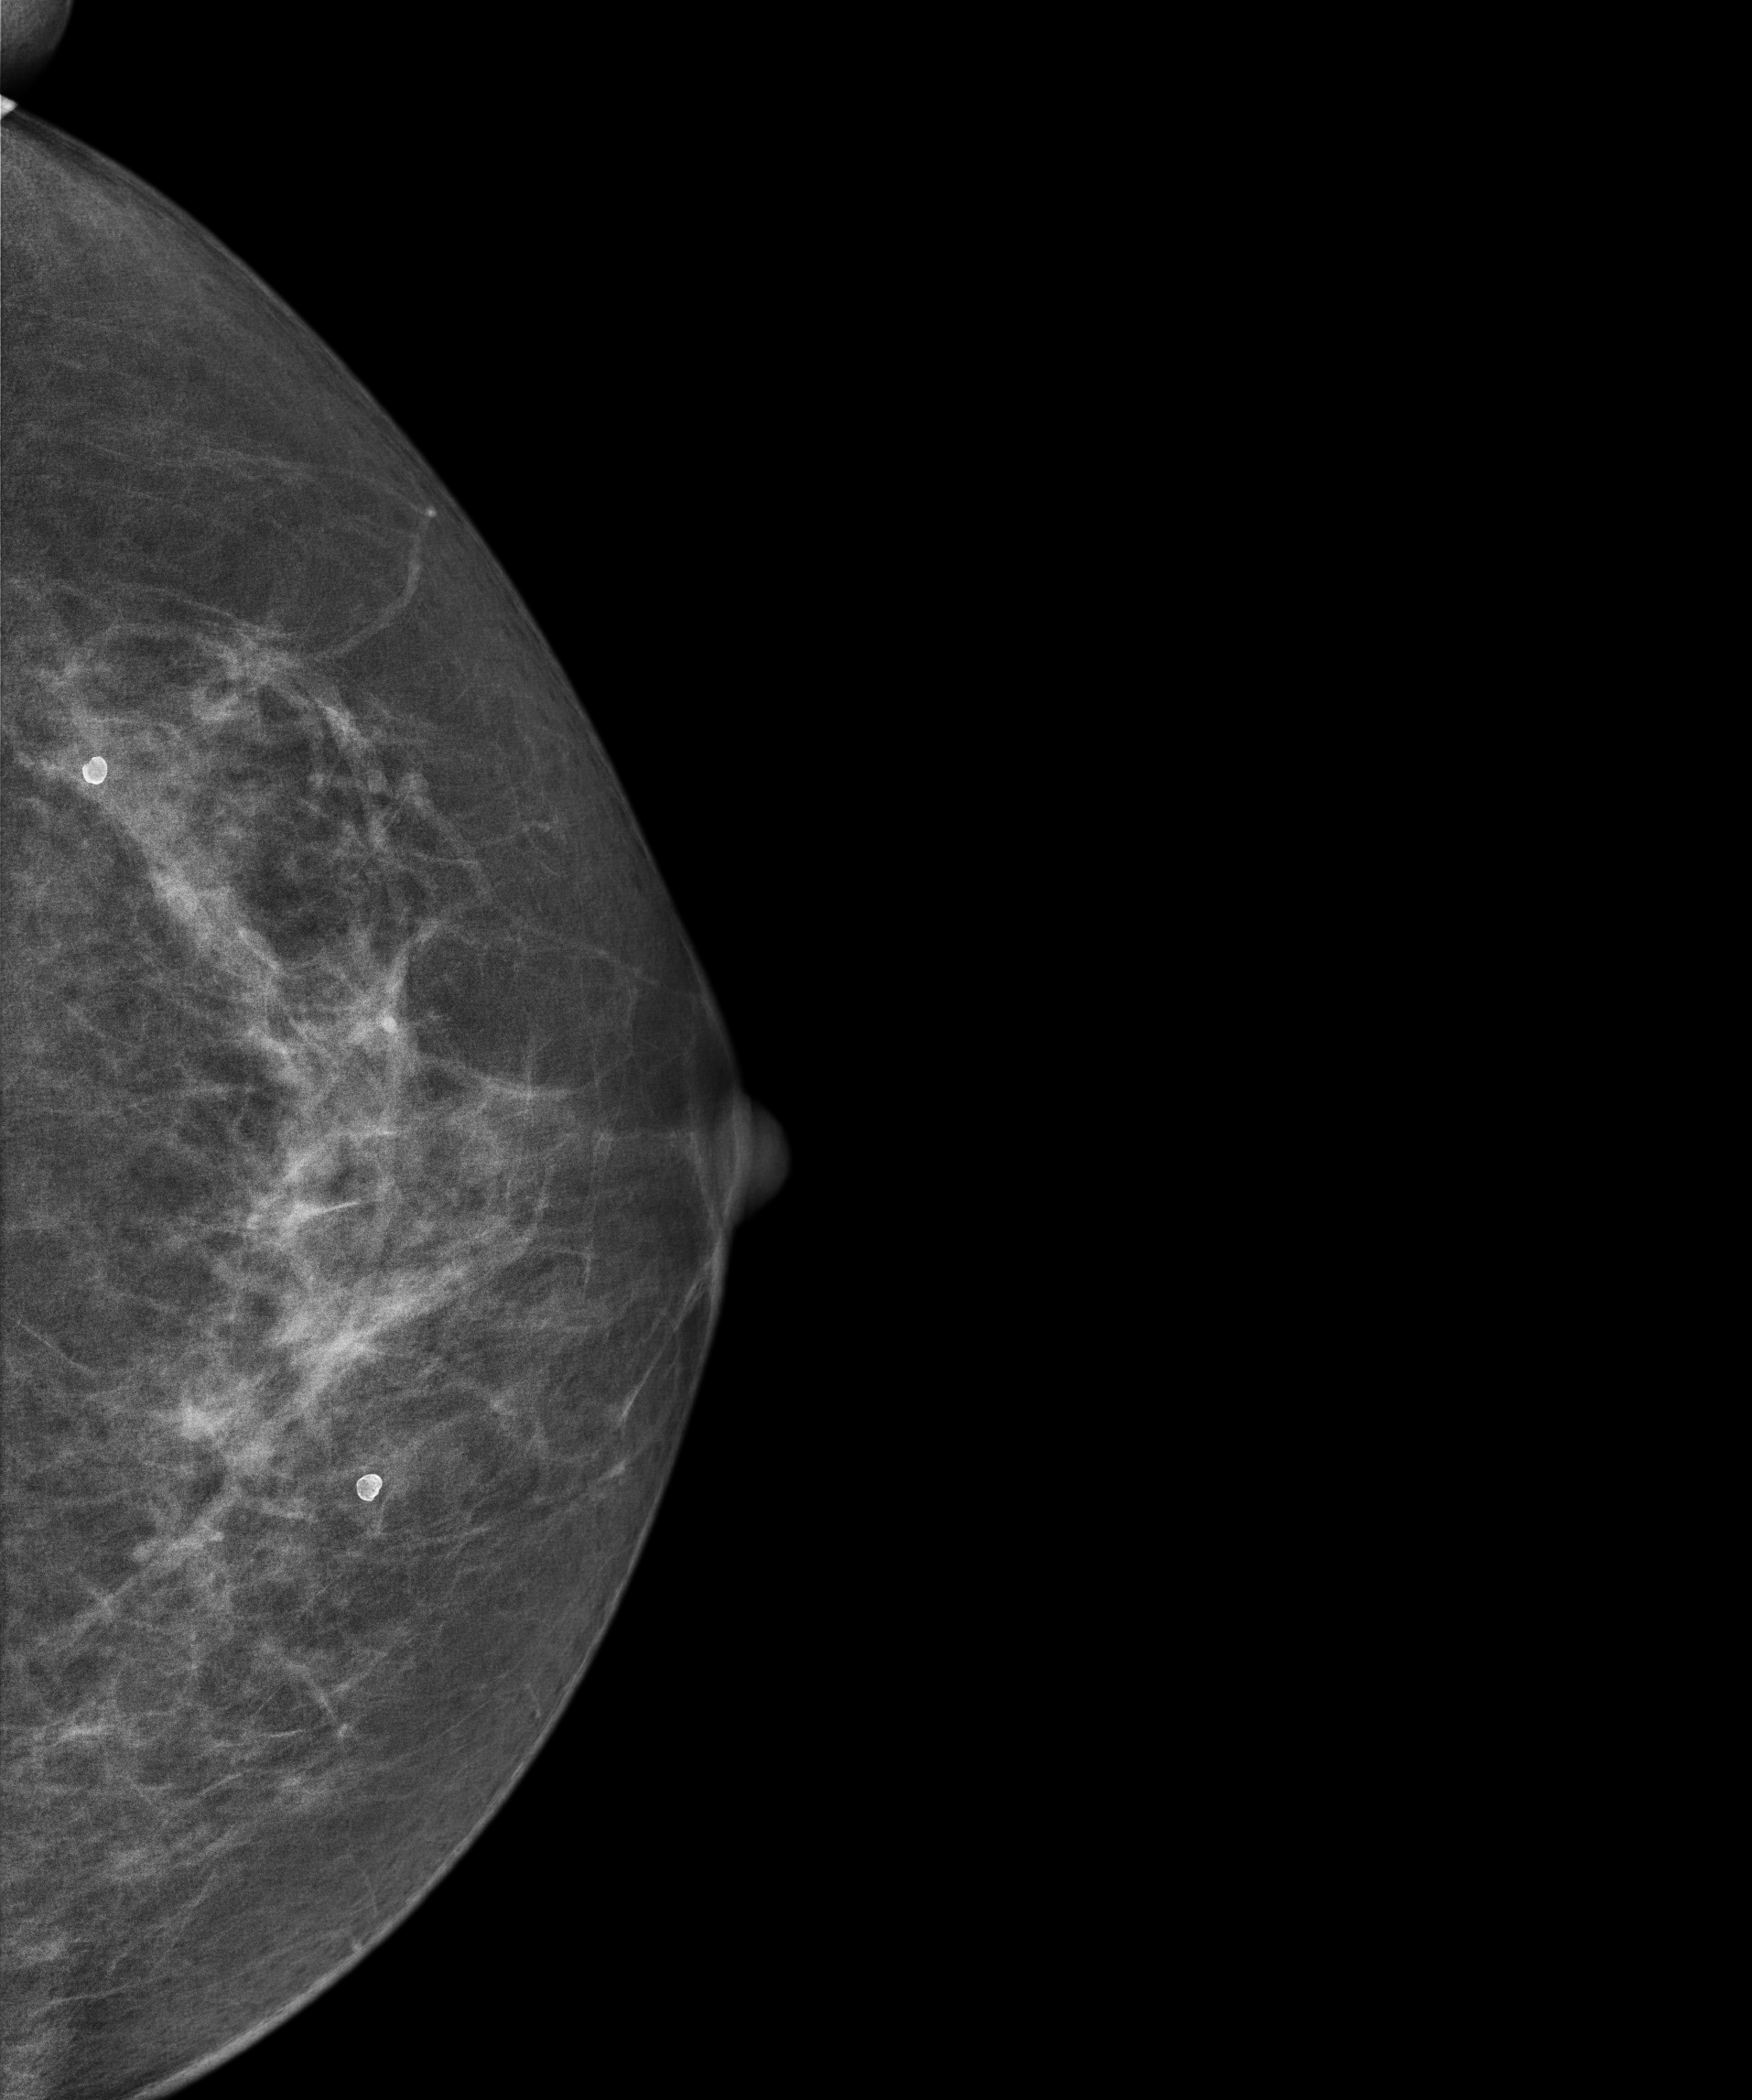
Digital mammography. Left breast, CC projection. 59-year-old patient.
Contralateral breast — no documented abnormality on this side.